Medio-lateral oblique mammogram of the right breast. 23-year-old patient.
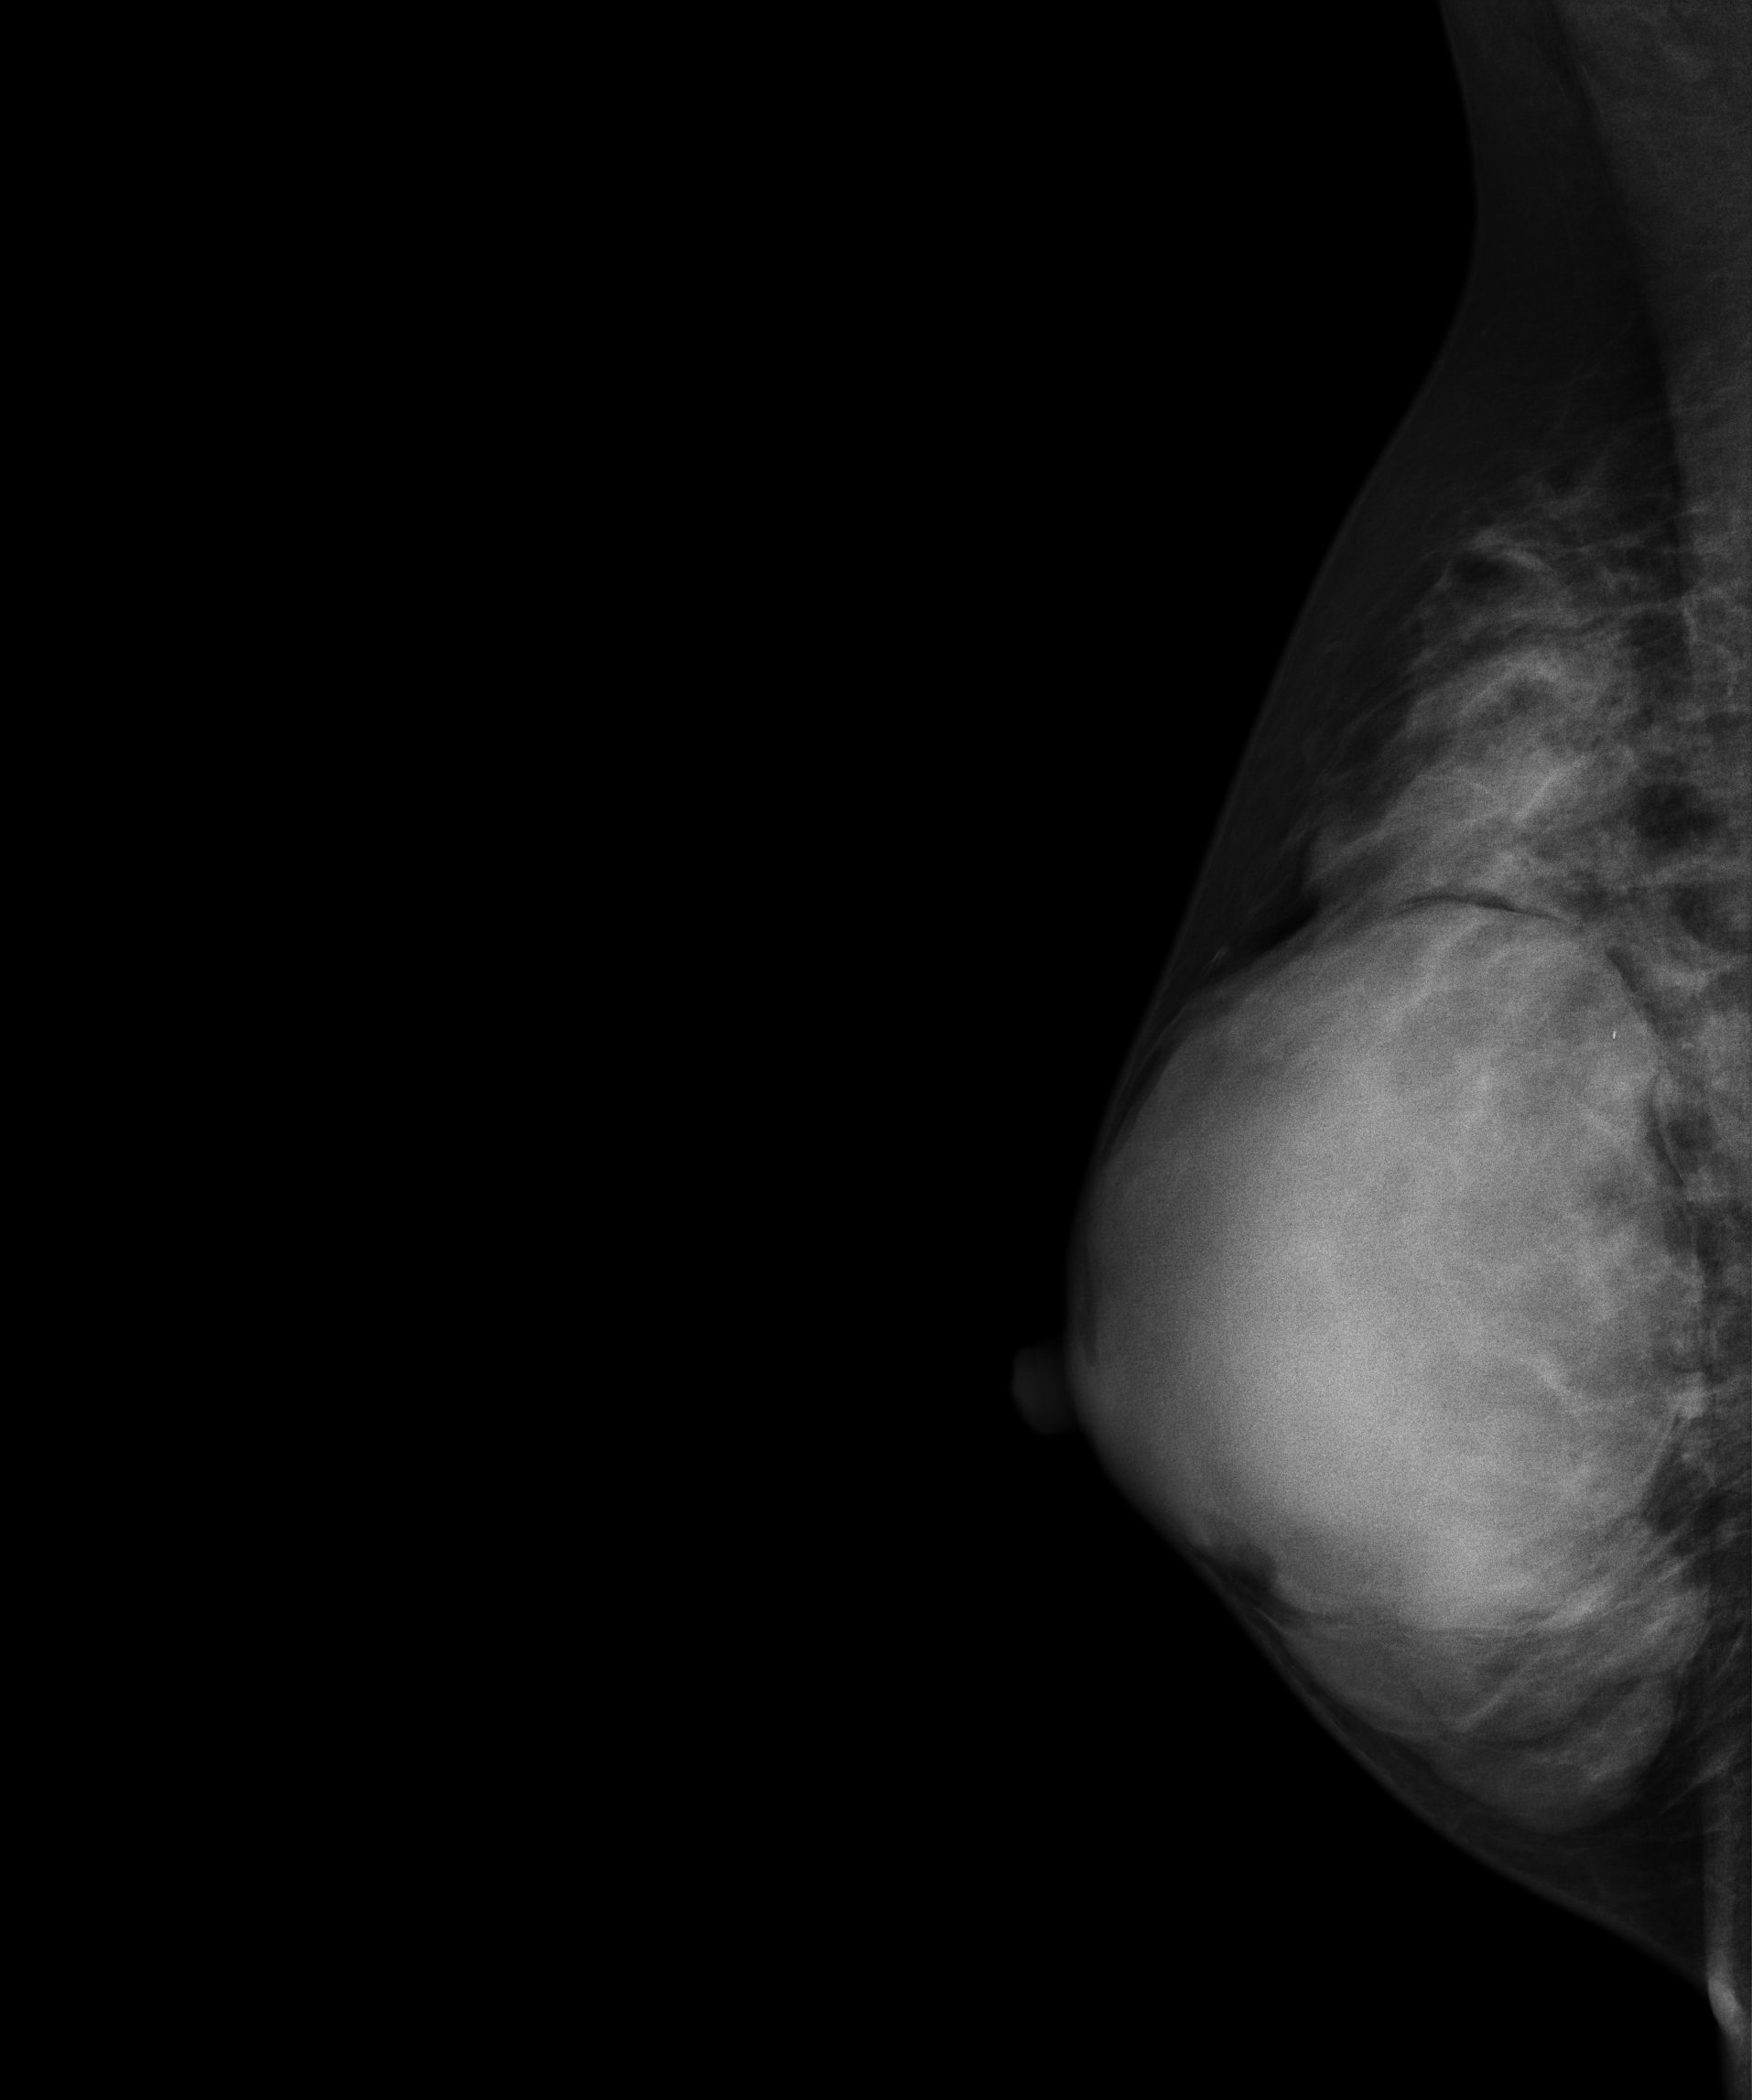
This breast has a mass, histologically confirmed benign.